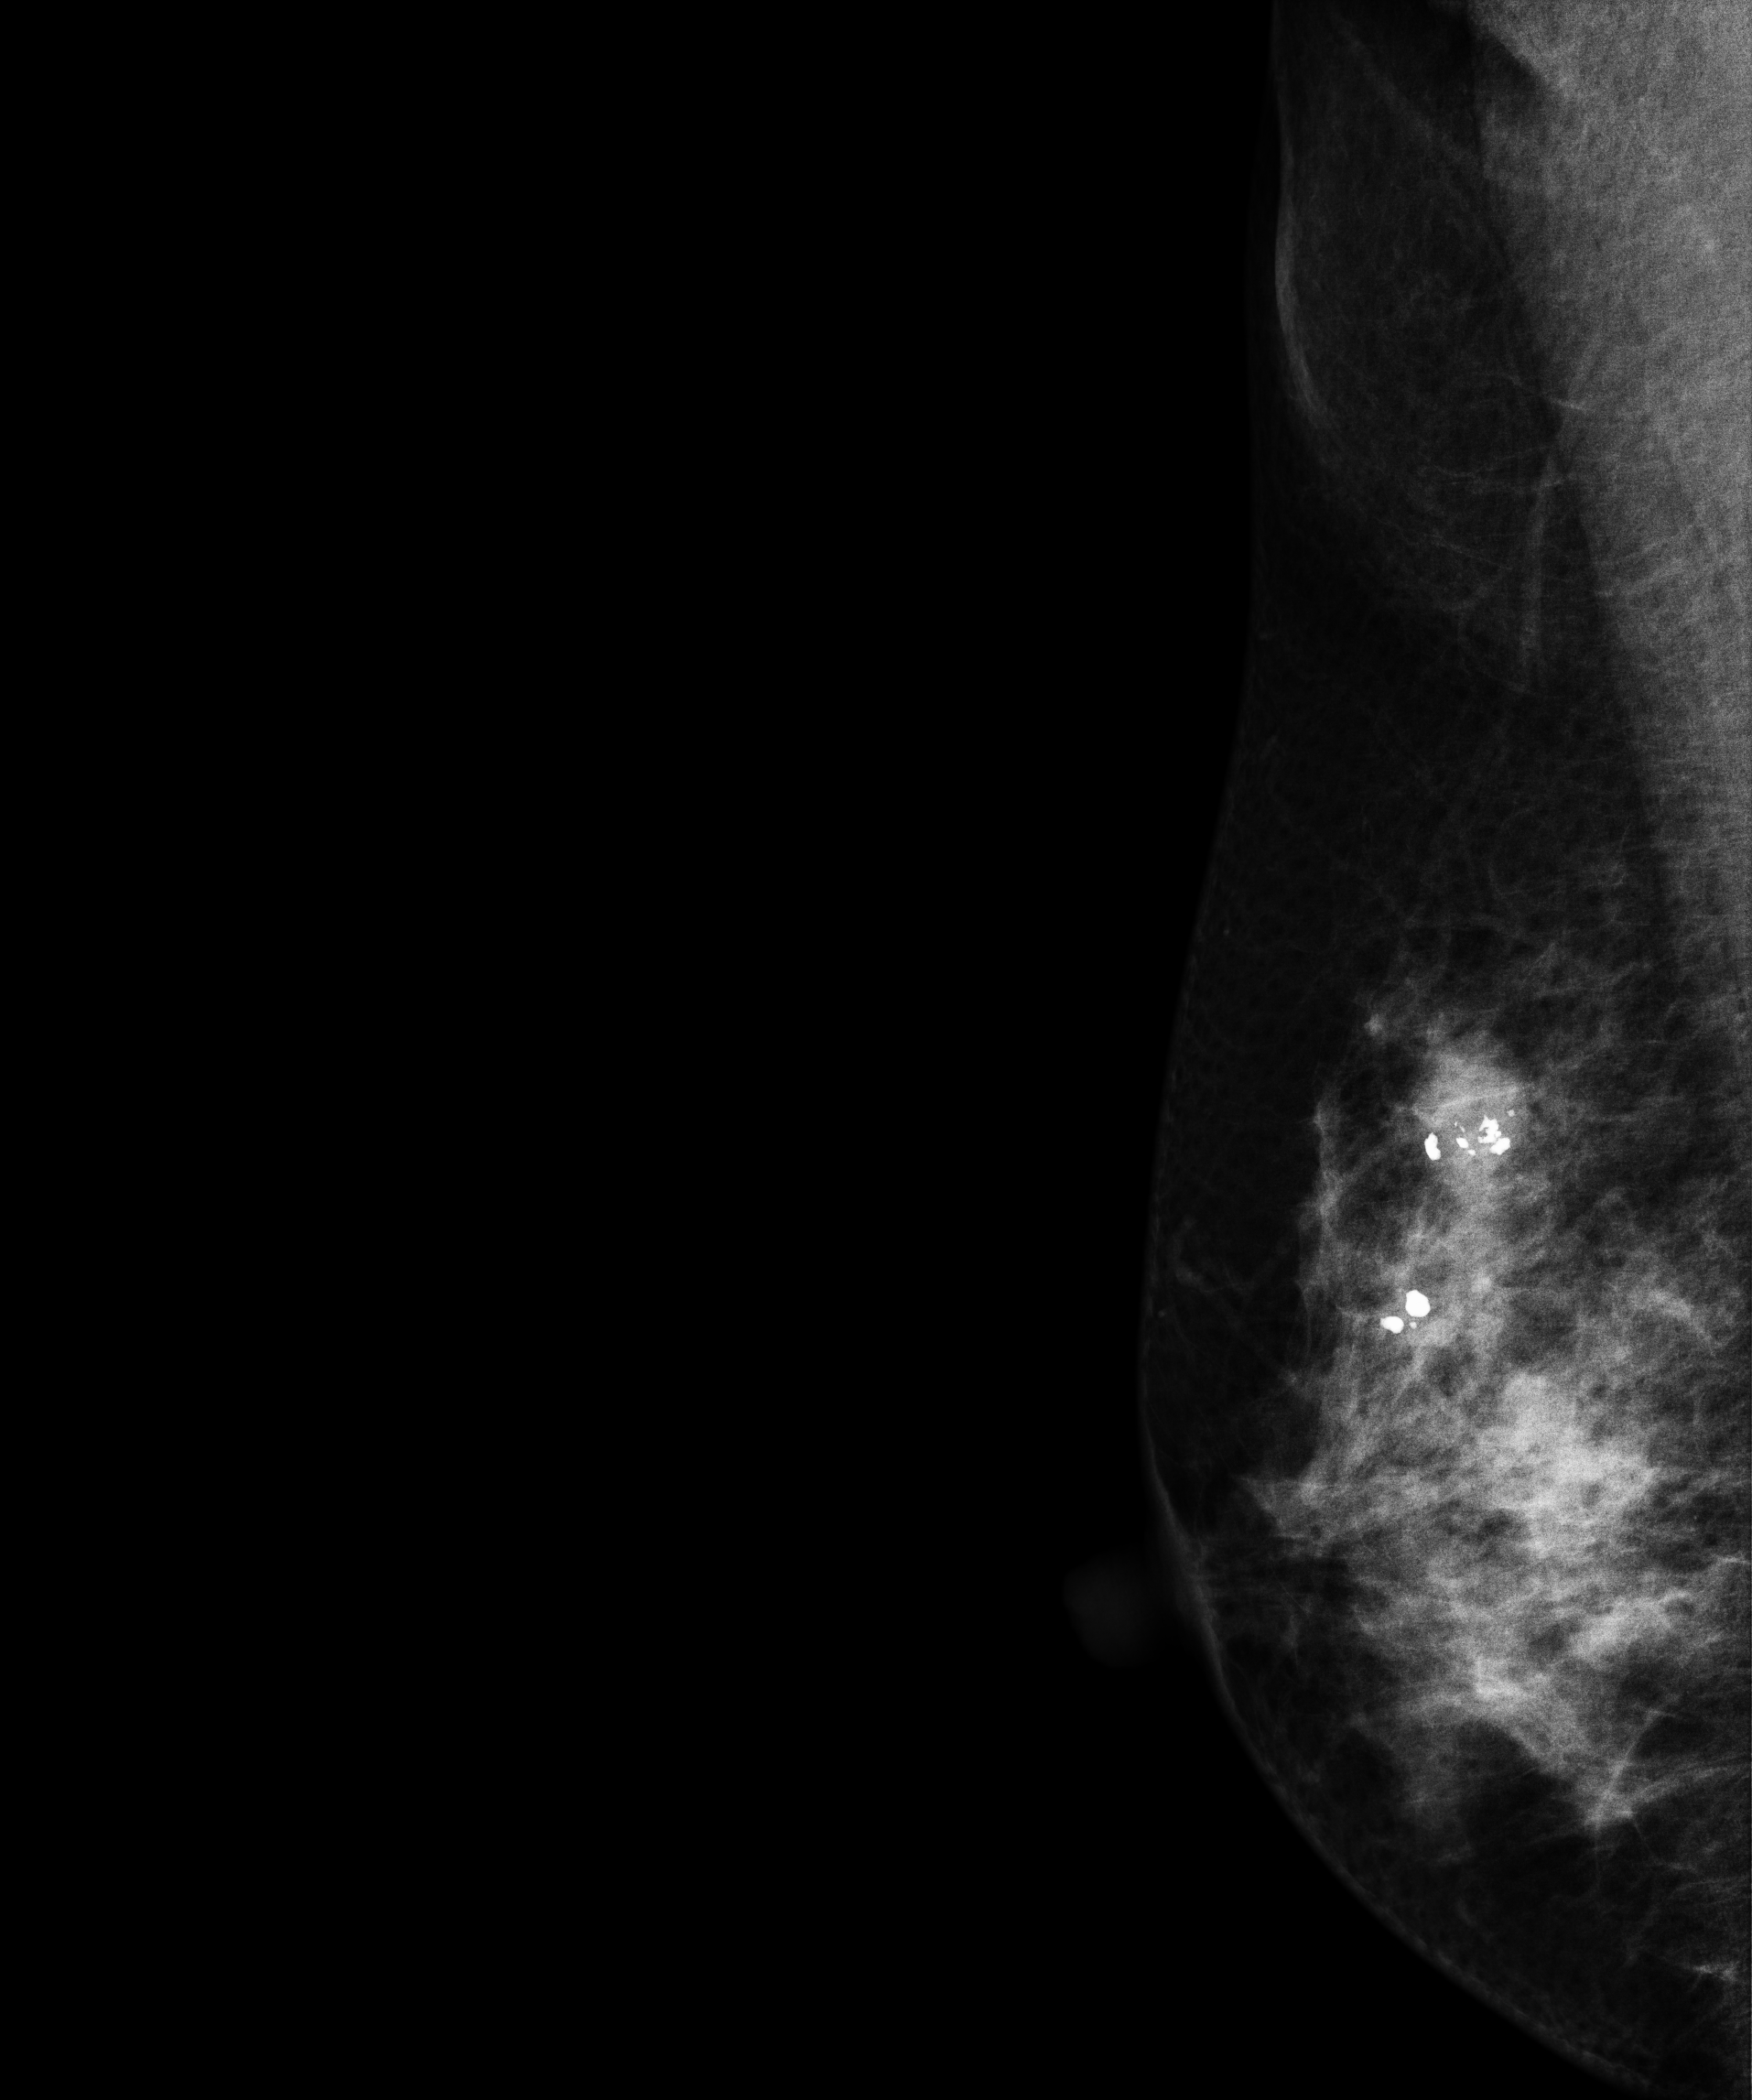
Mammogram, right breast, MLO view. 50-year-old patient.
This breast has a mass and calcifications, pathology-confirmed benign.